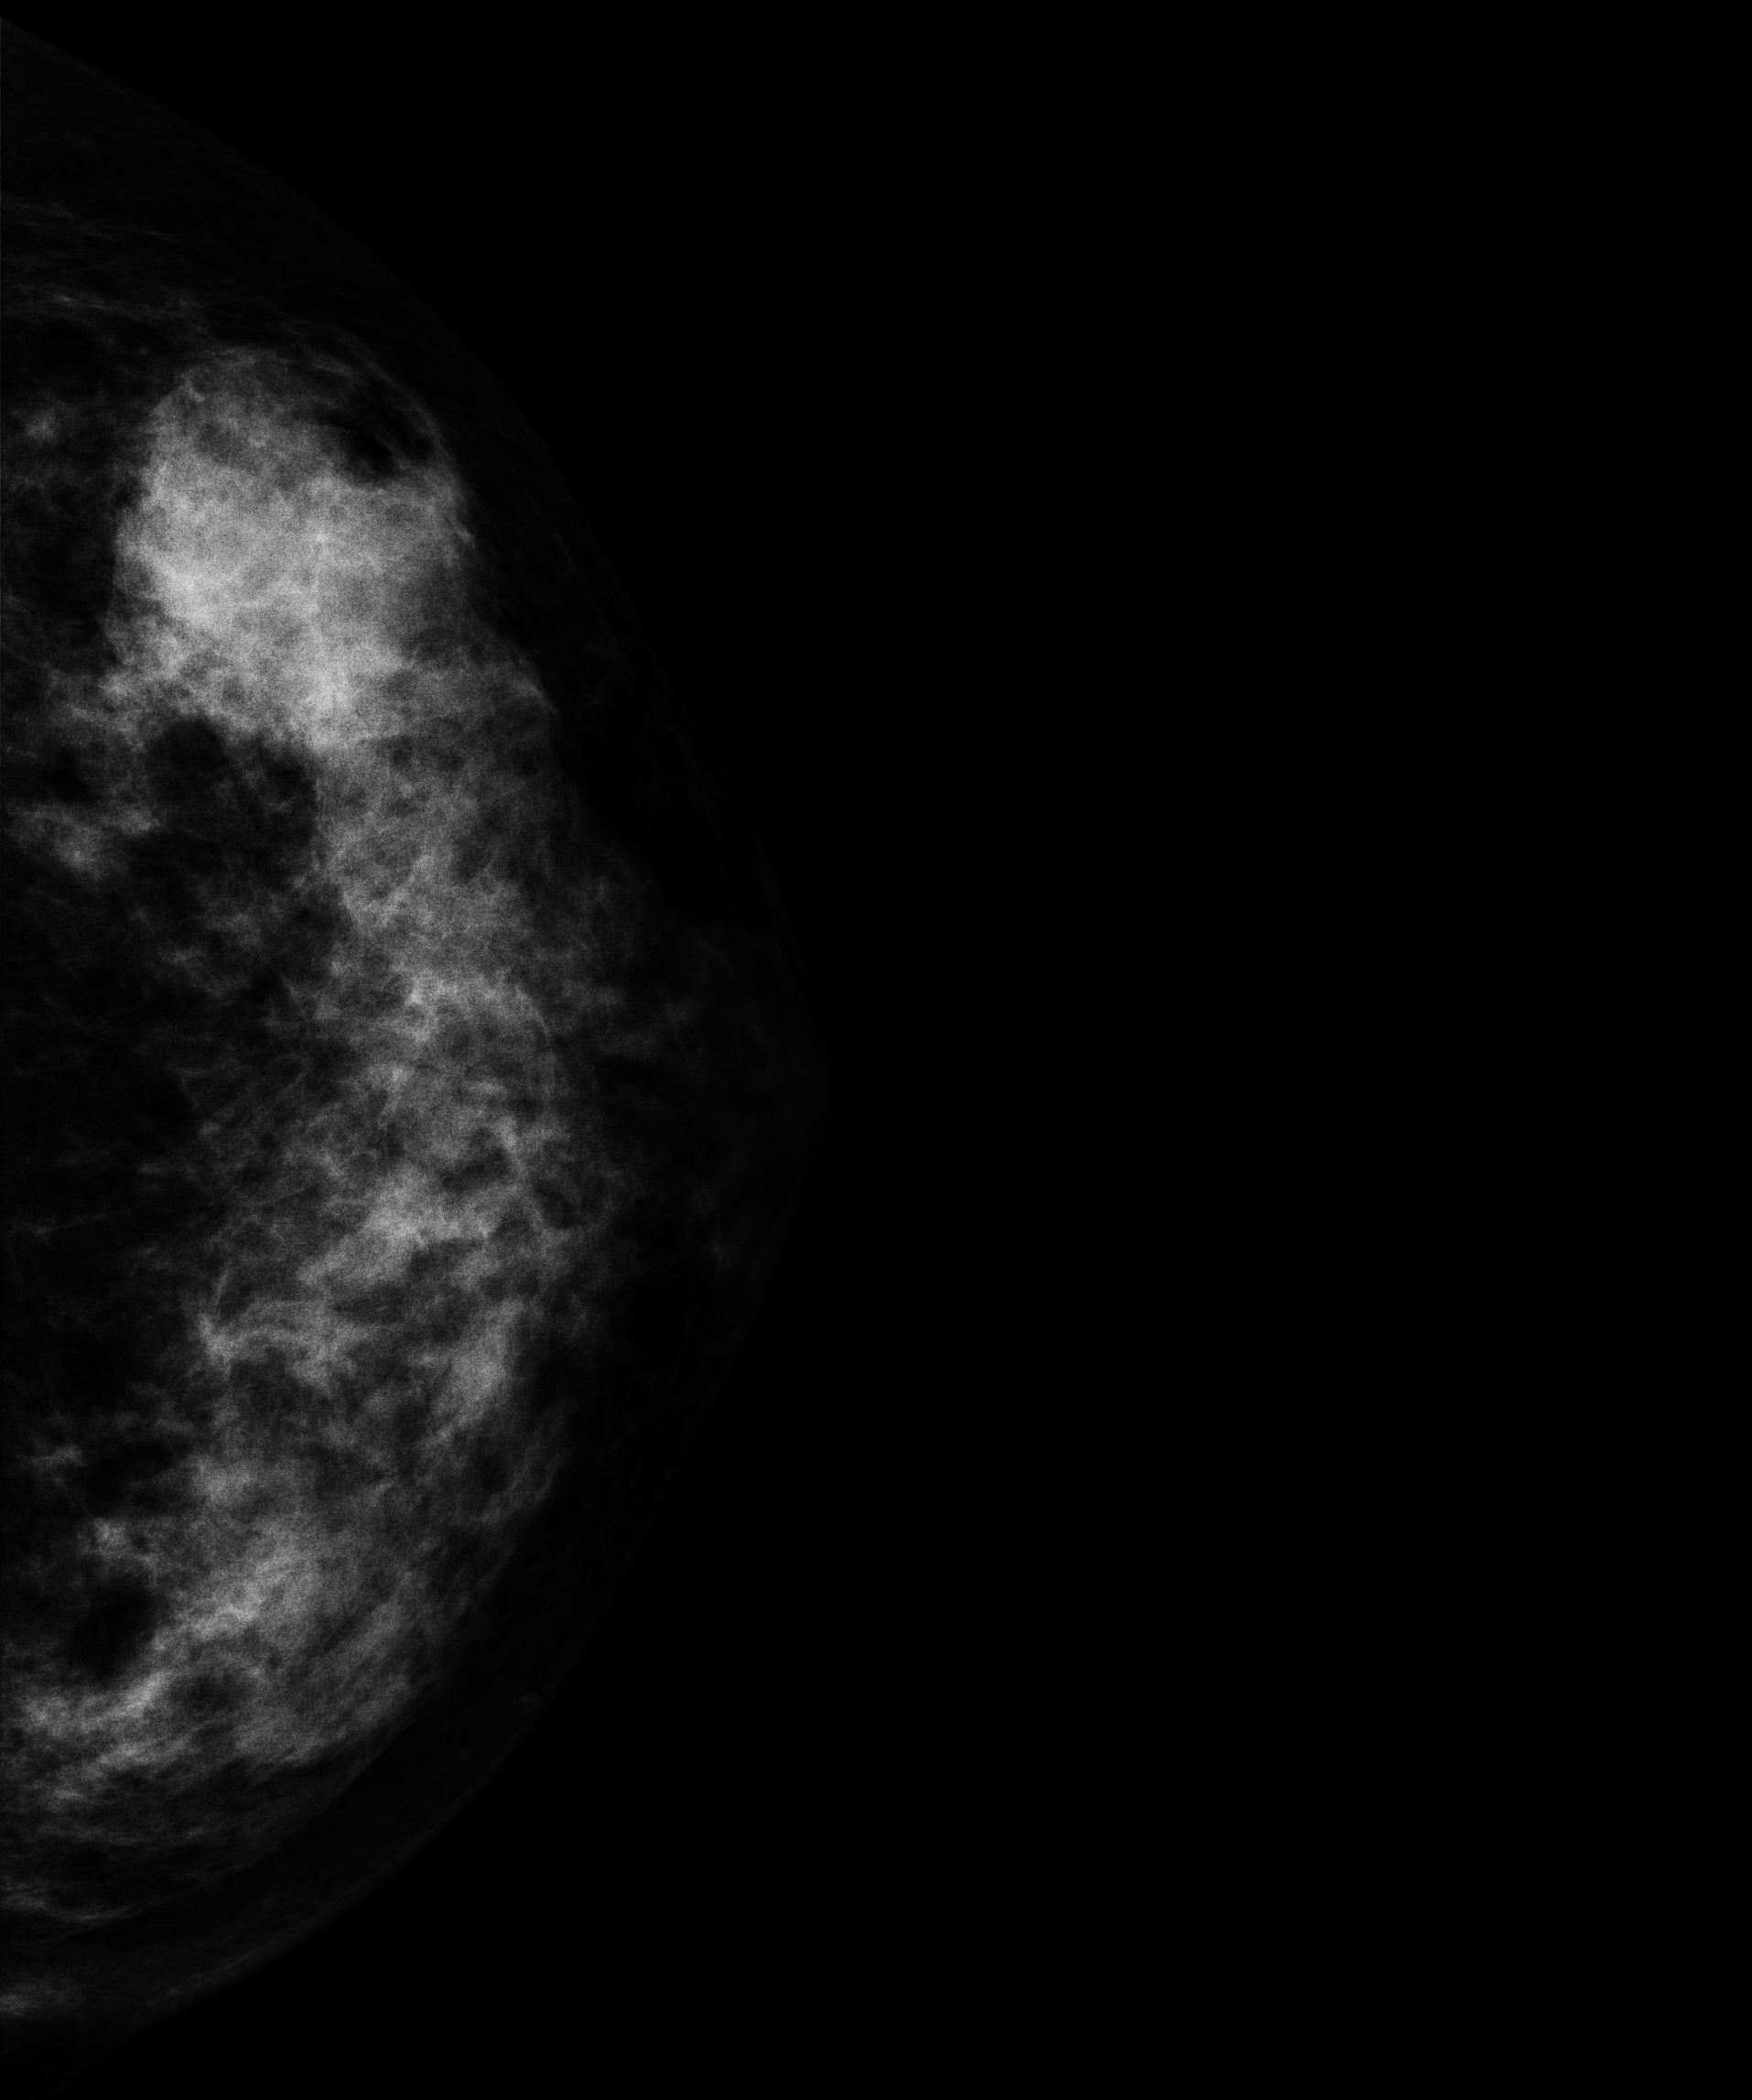
Cranio-caudal mammogram of the left breast. 43-year-old patient.
This breast has a mass, biopsy-confirmed malignant. Molecular subtype: triple-negative.